Mammogram, left breast, medio-lateral oblique view. 43-year-old patient.
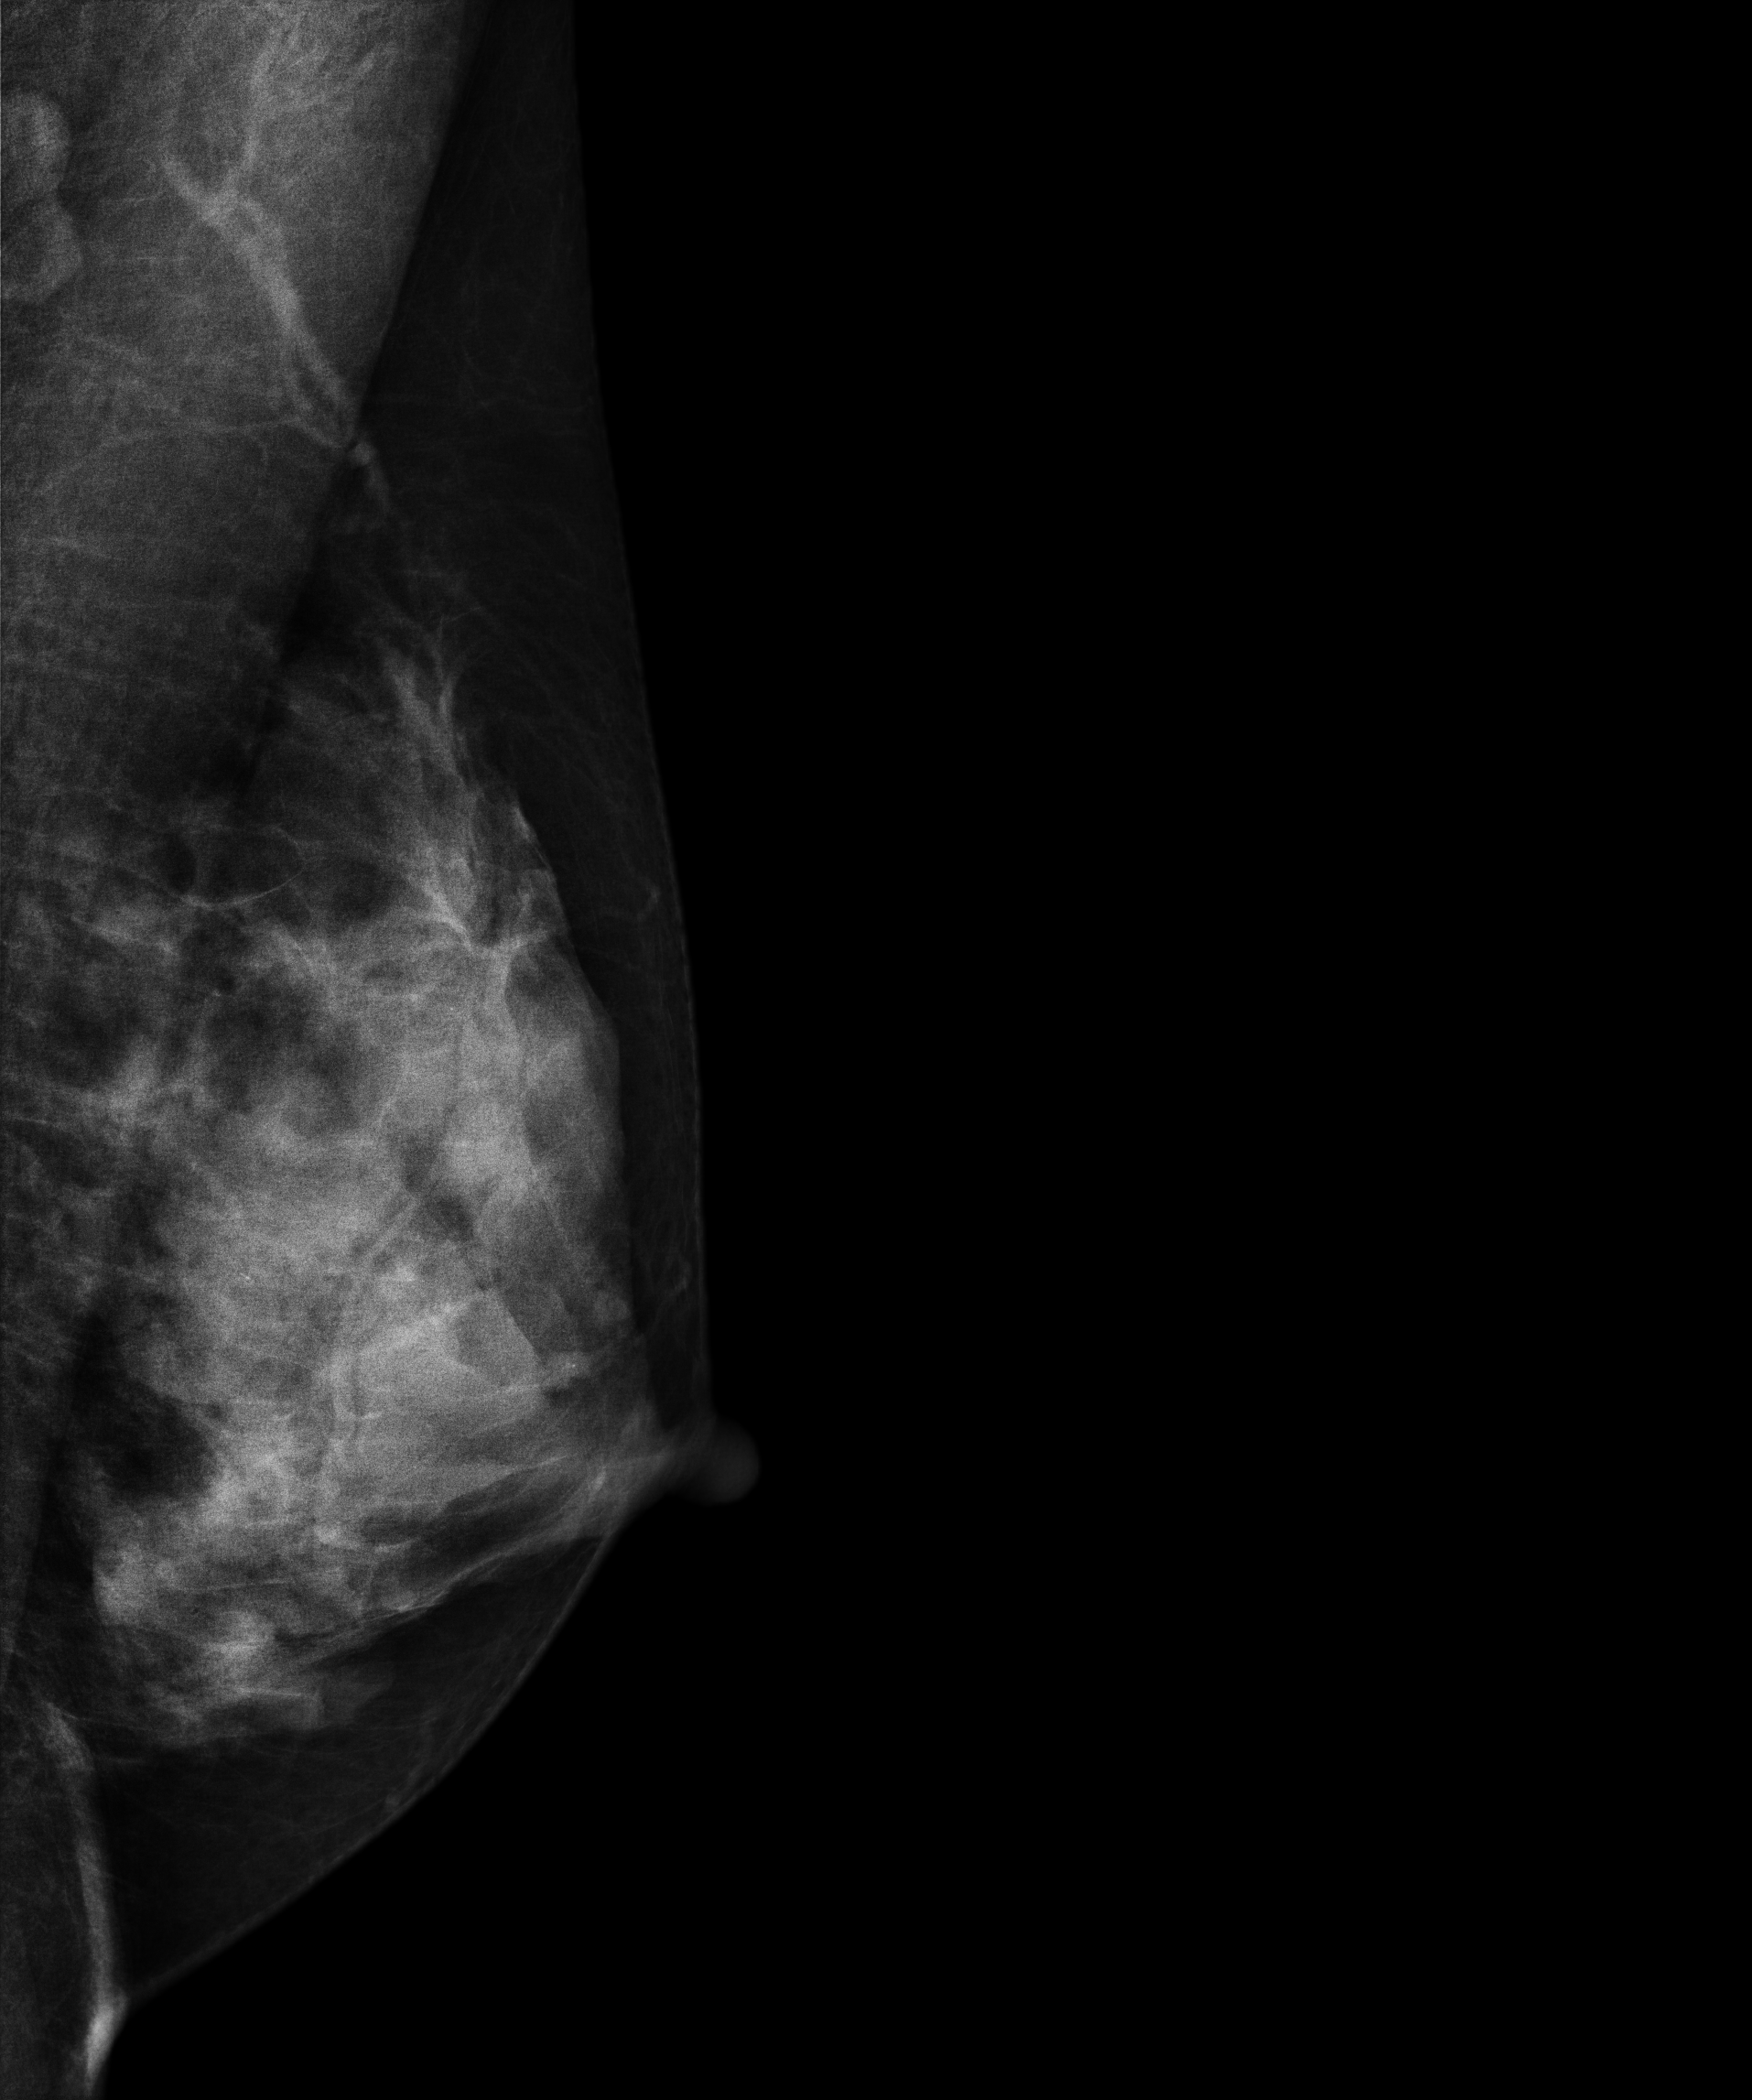
Contralateral breast — no documented abnormality on this side.